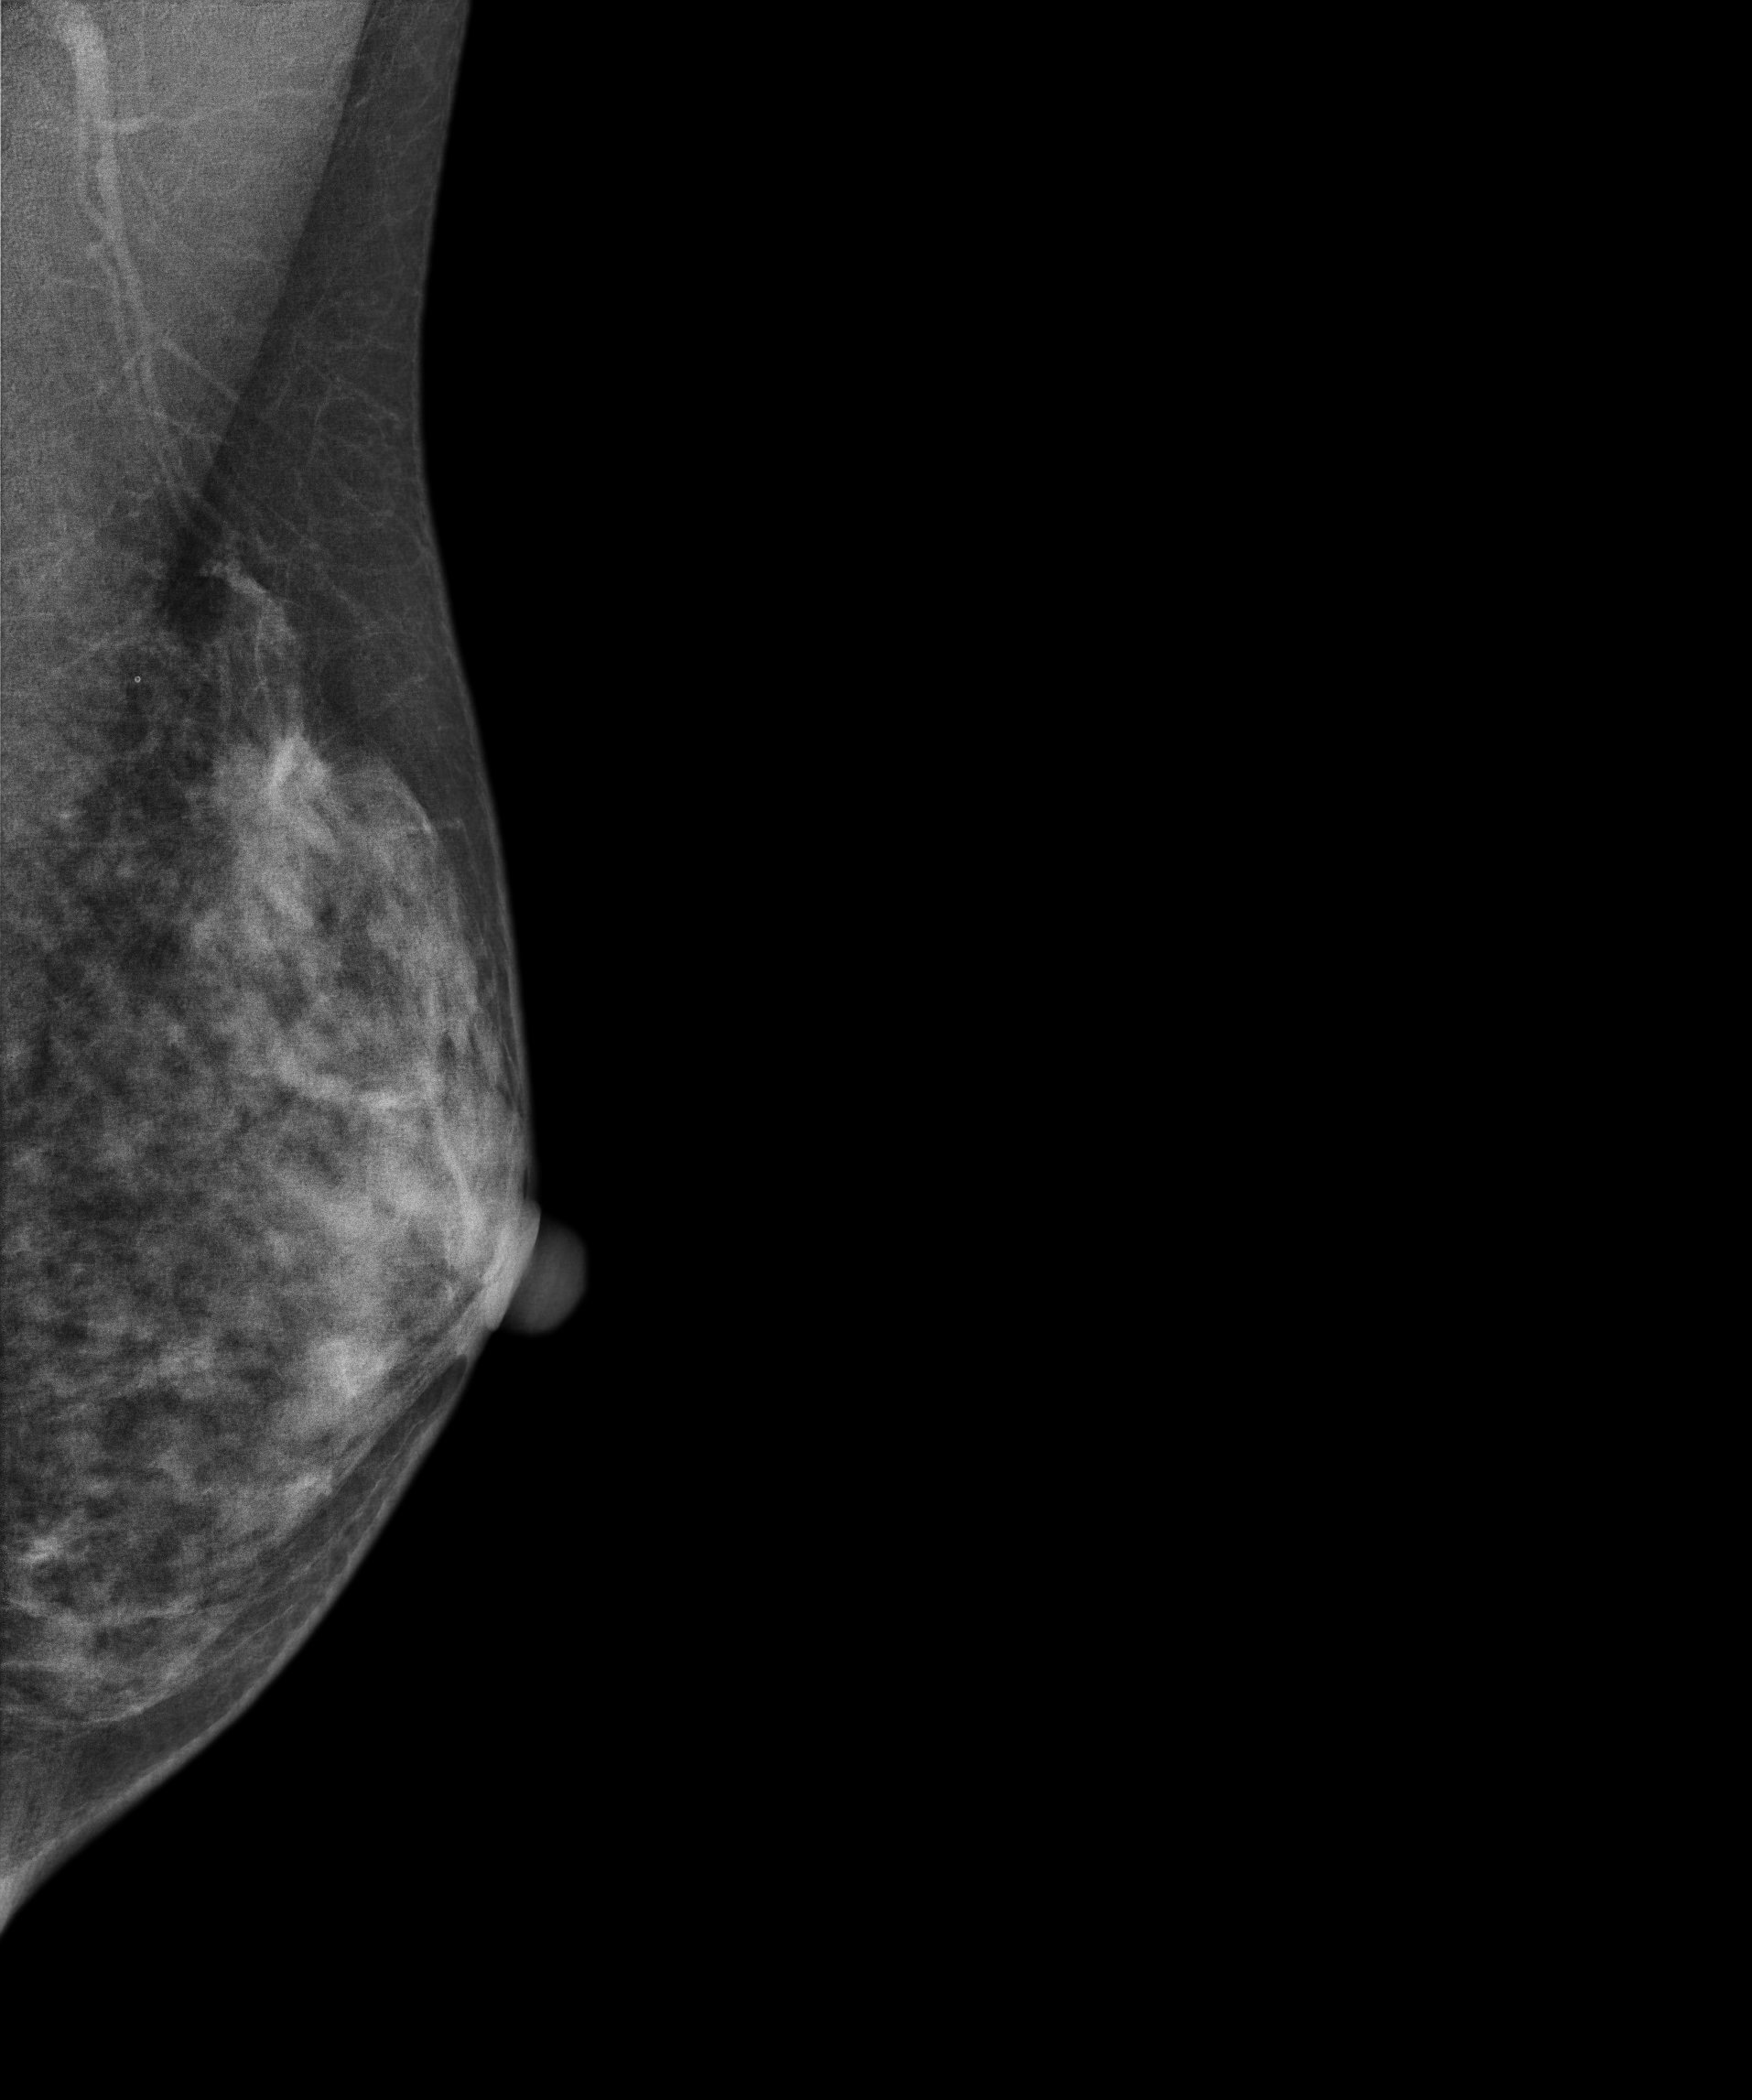
Mammogram — left MLO. Patient age 41.
This breast has a mass, biopsy-confirmed malignant. Molecular subtype: luminal B.